Mammogram, right breast, CC view. 56 y/o patient.
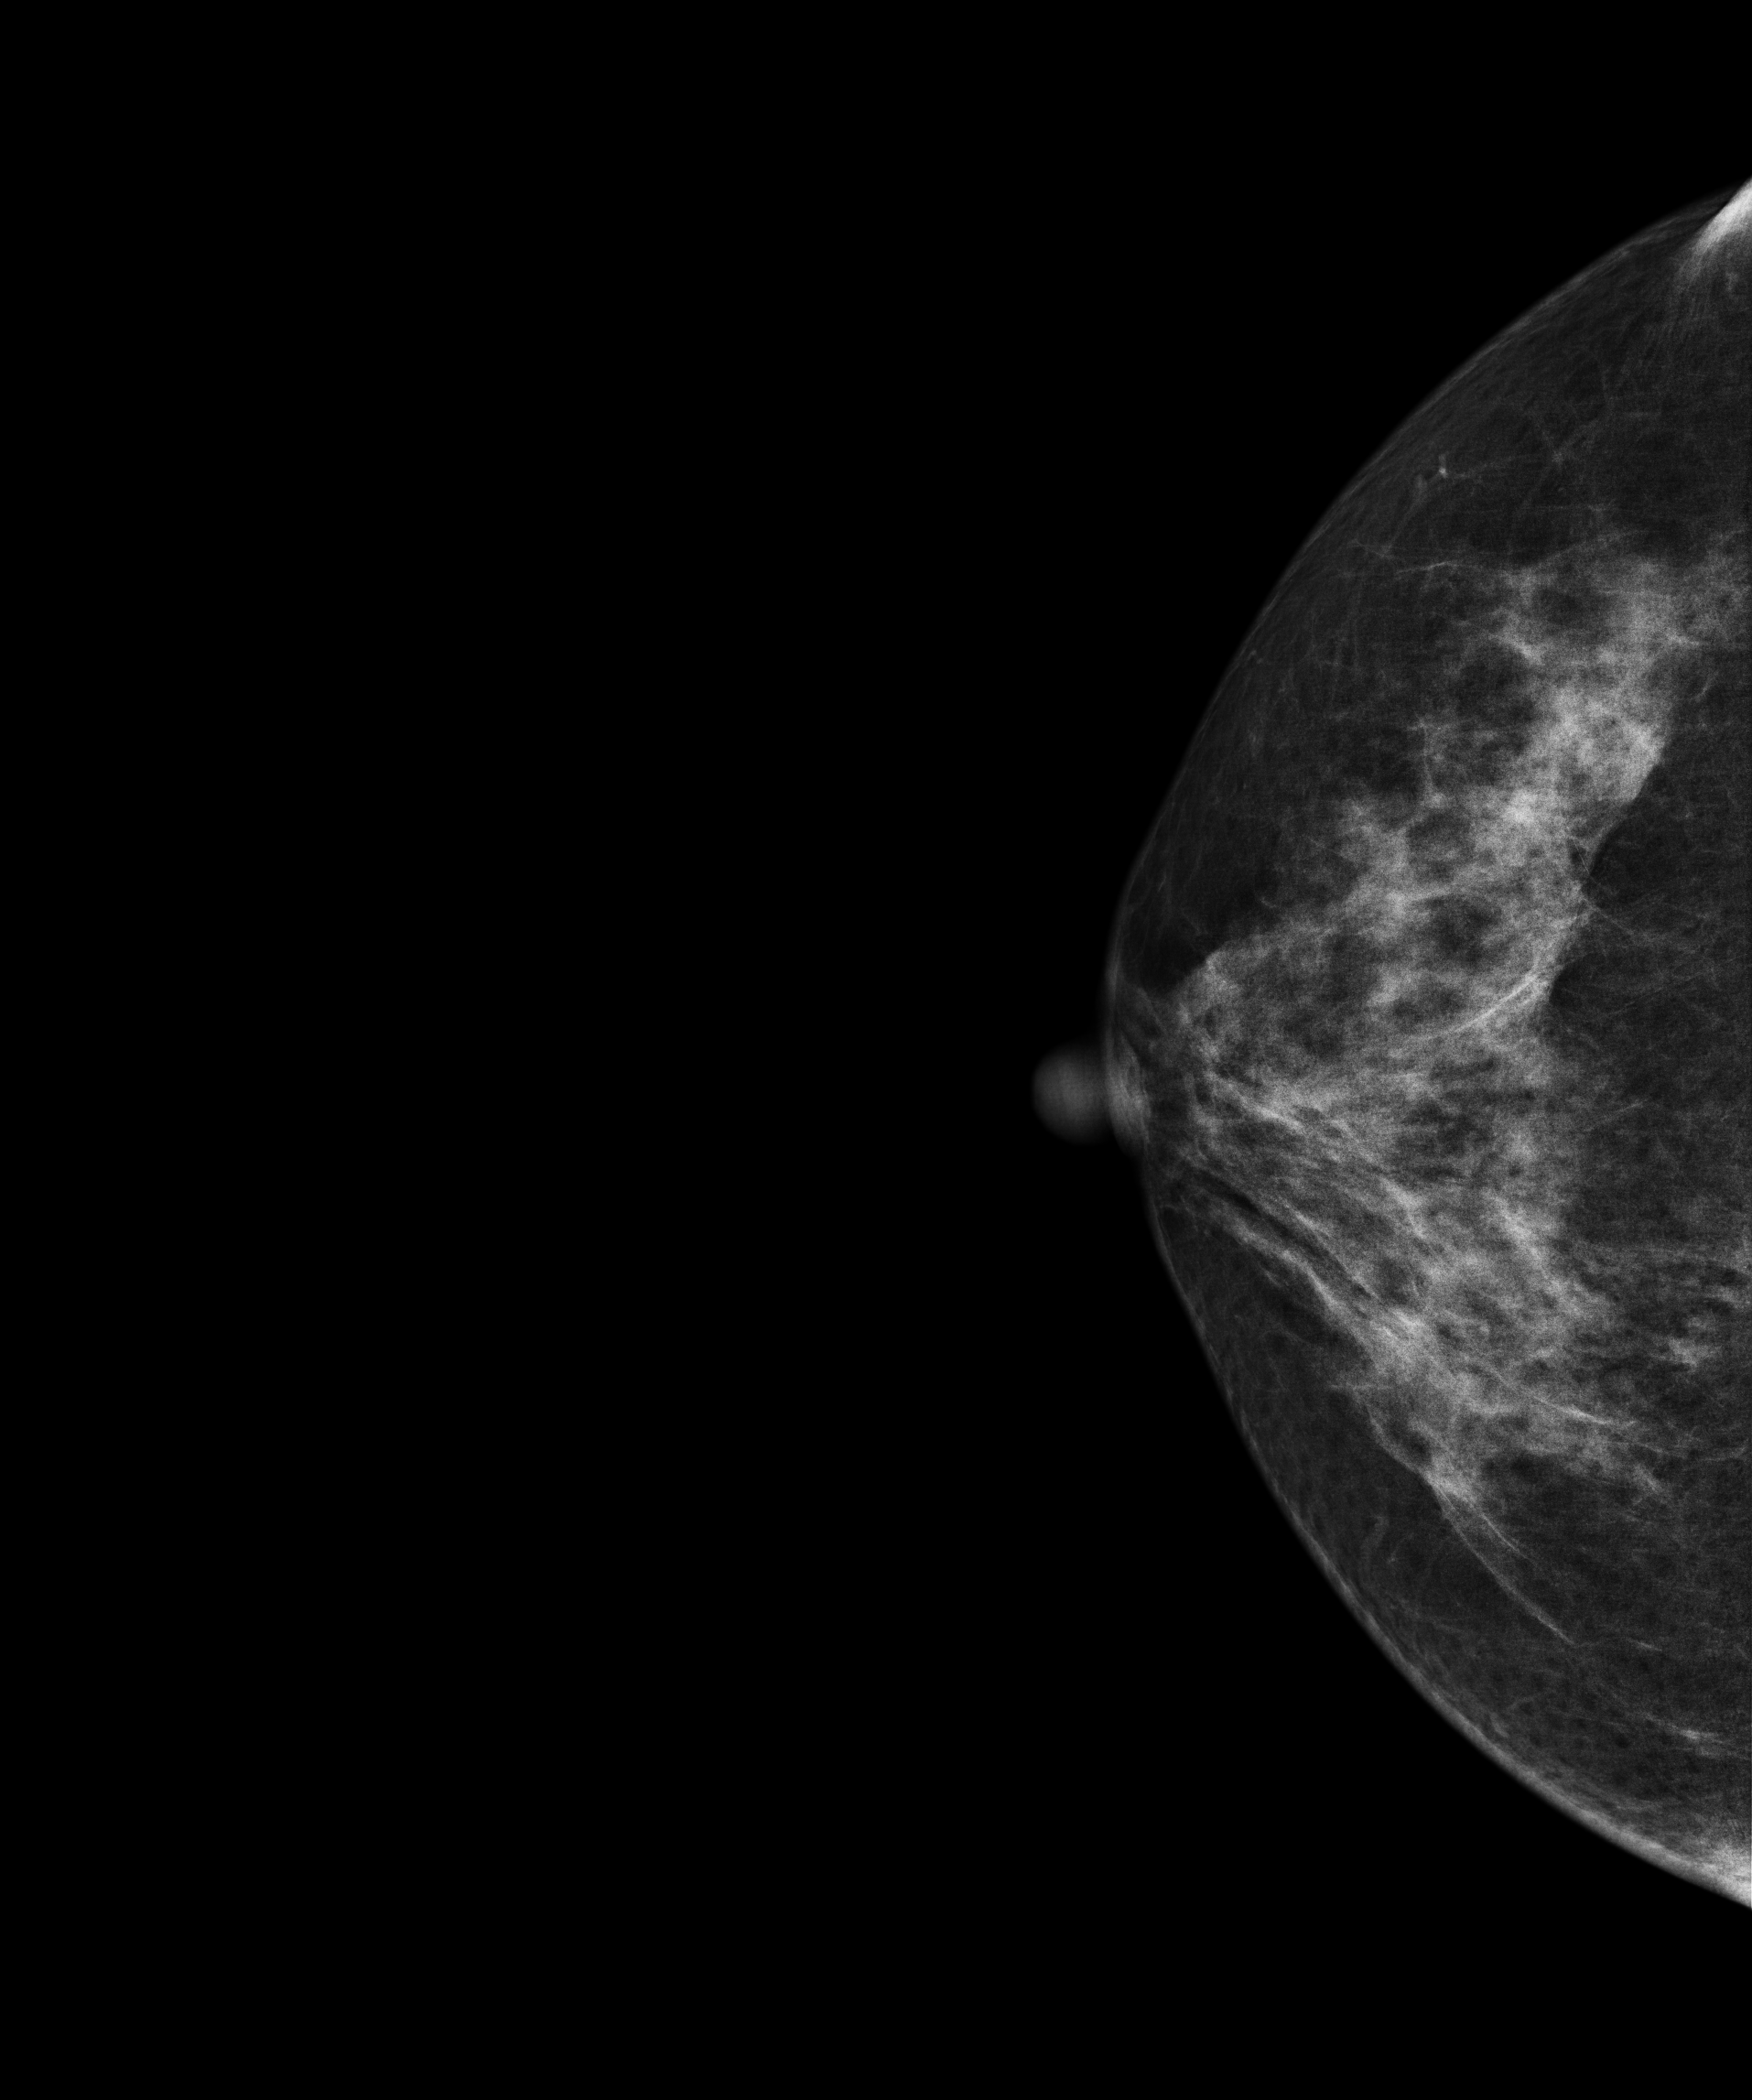
This breast has a mass and calcifications, pathology-confirmed malignant.